Left-breast mammogram, CC. Patient age 45.
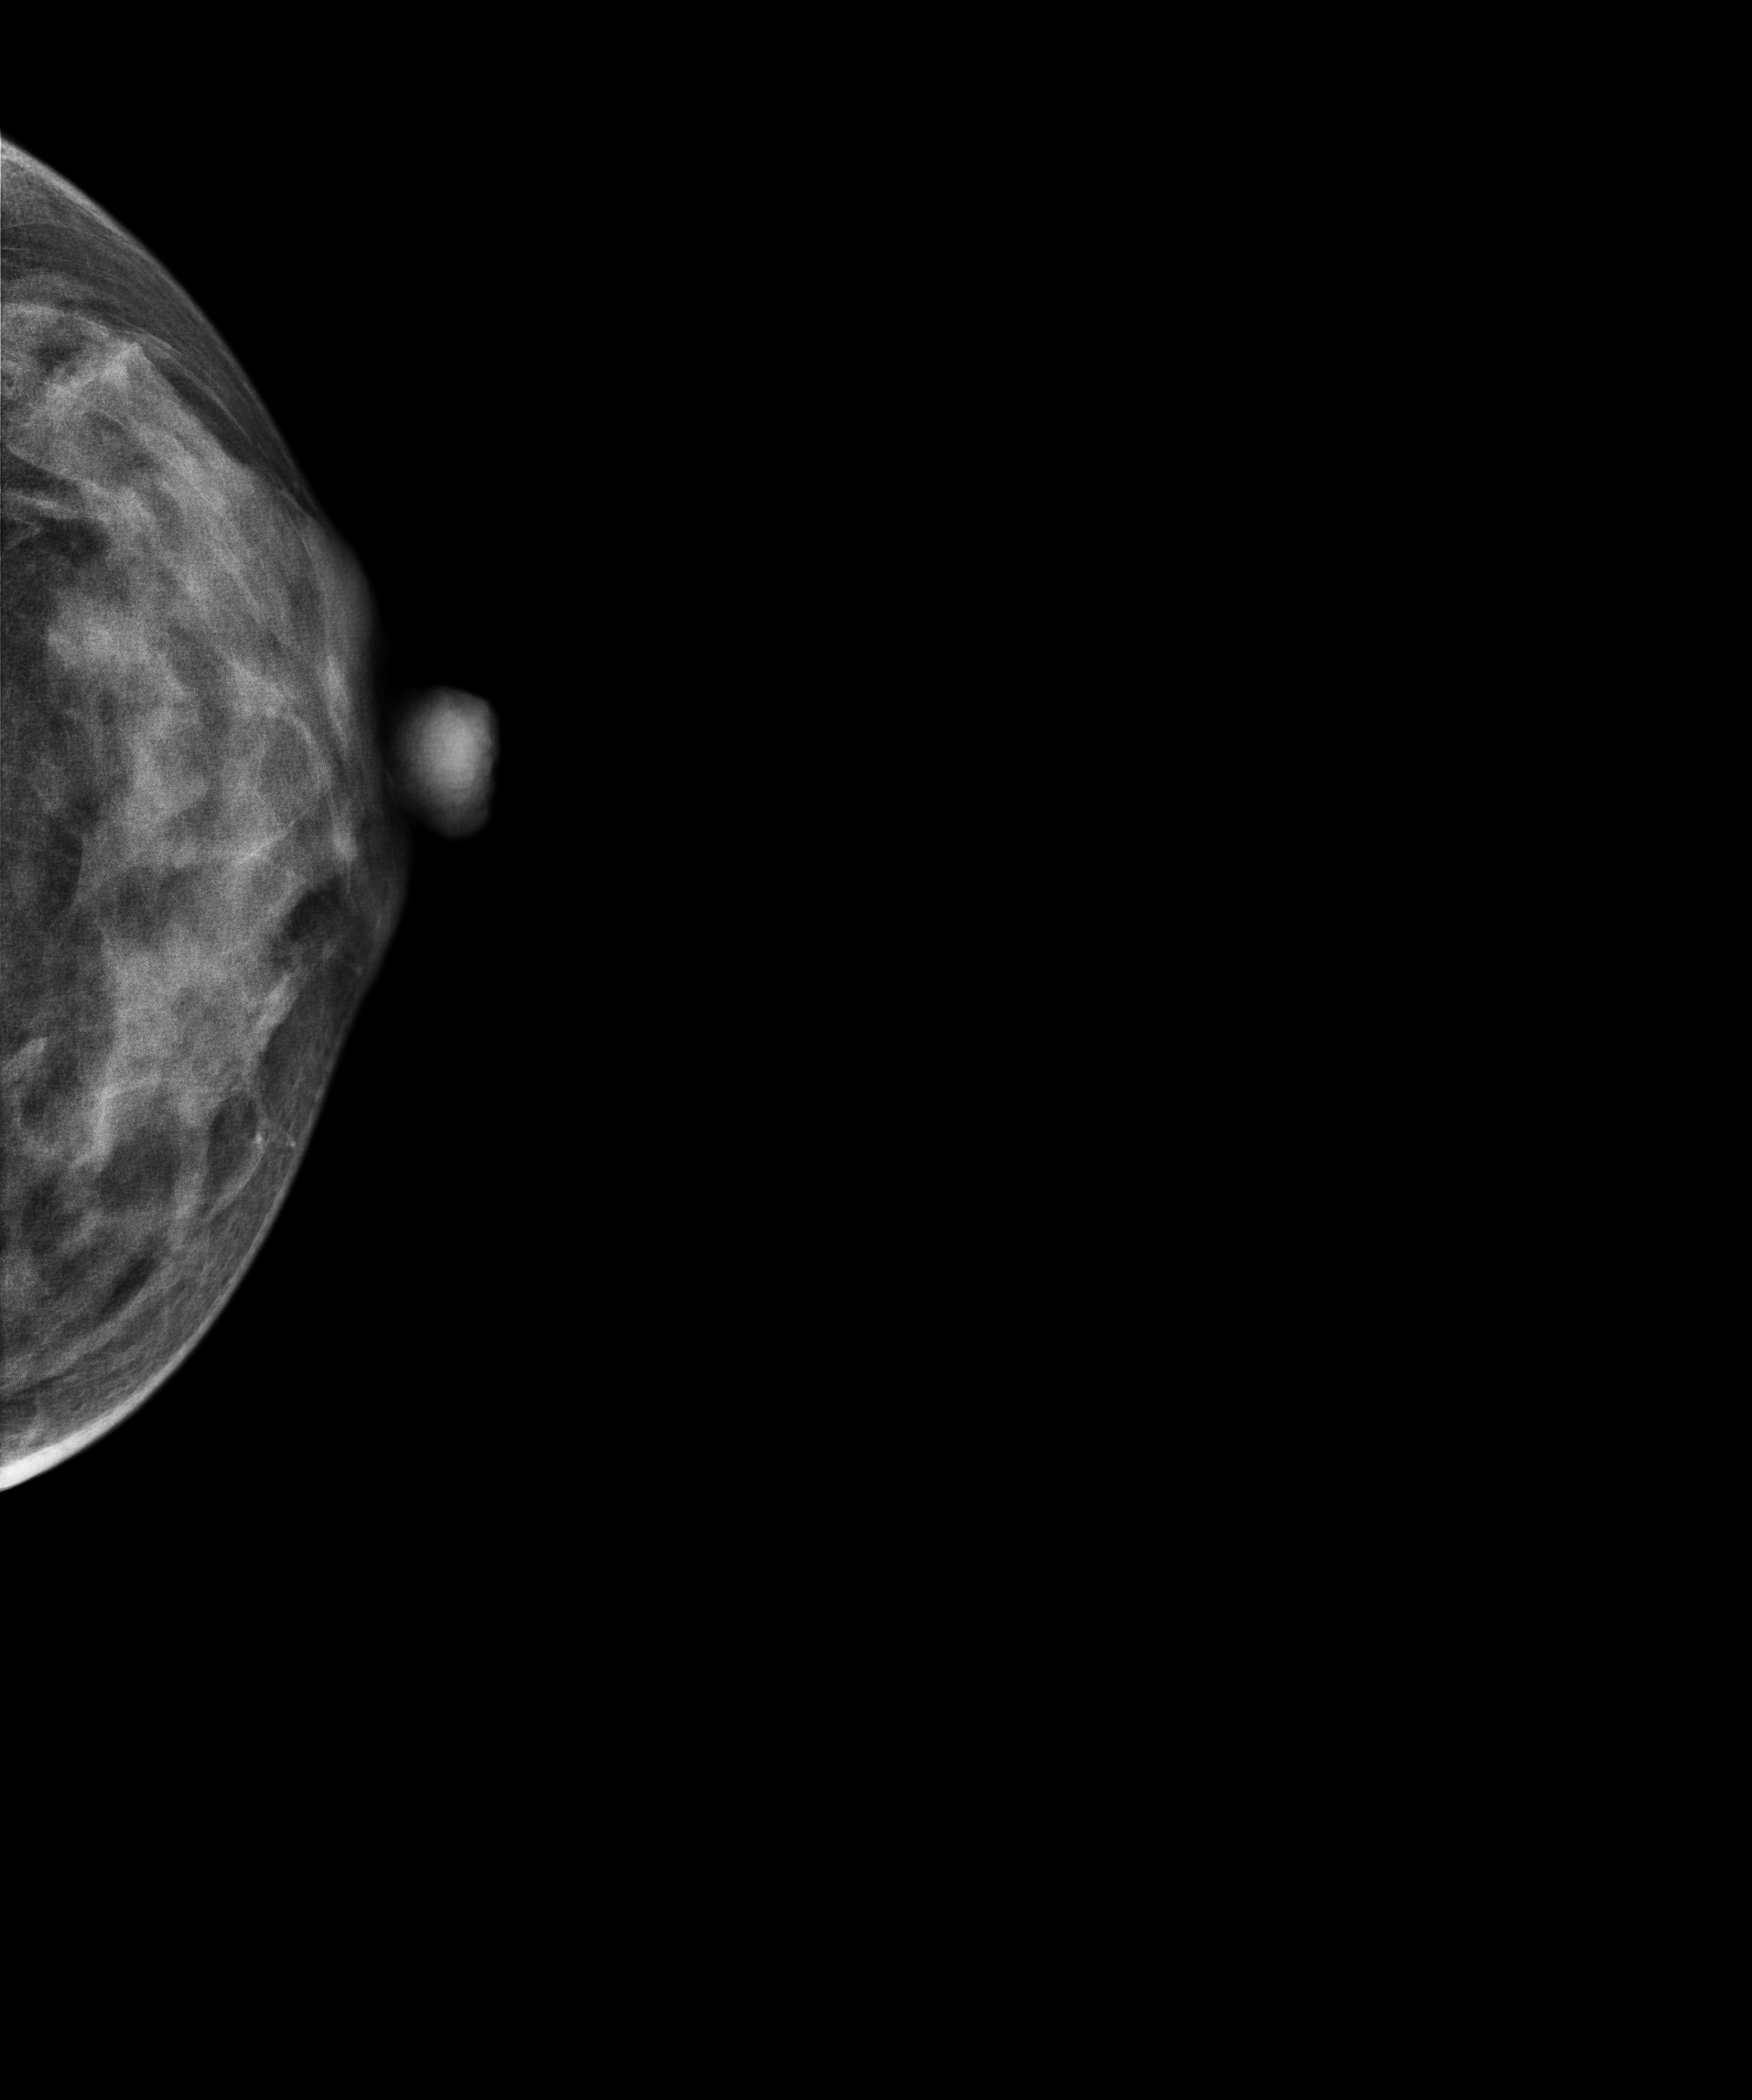
This breast has a mass, histologically confirmed malignant.